Left-breast mammogram, MLO. 48 y/o patient.
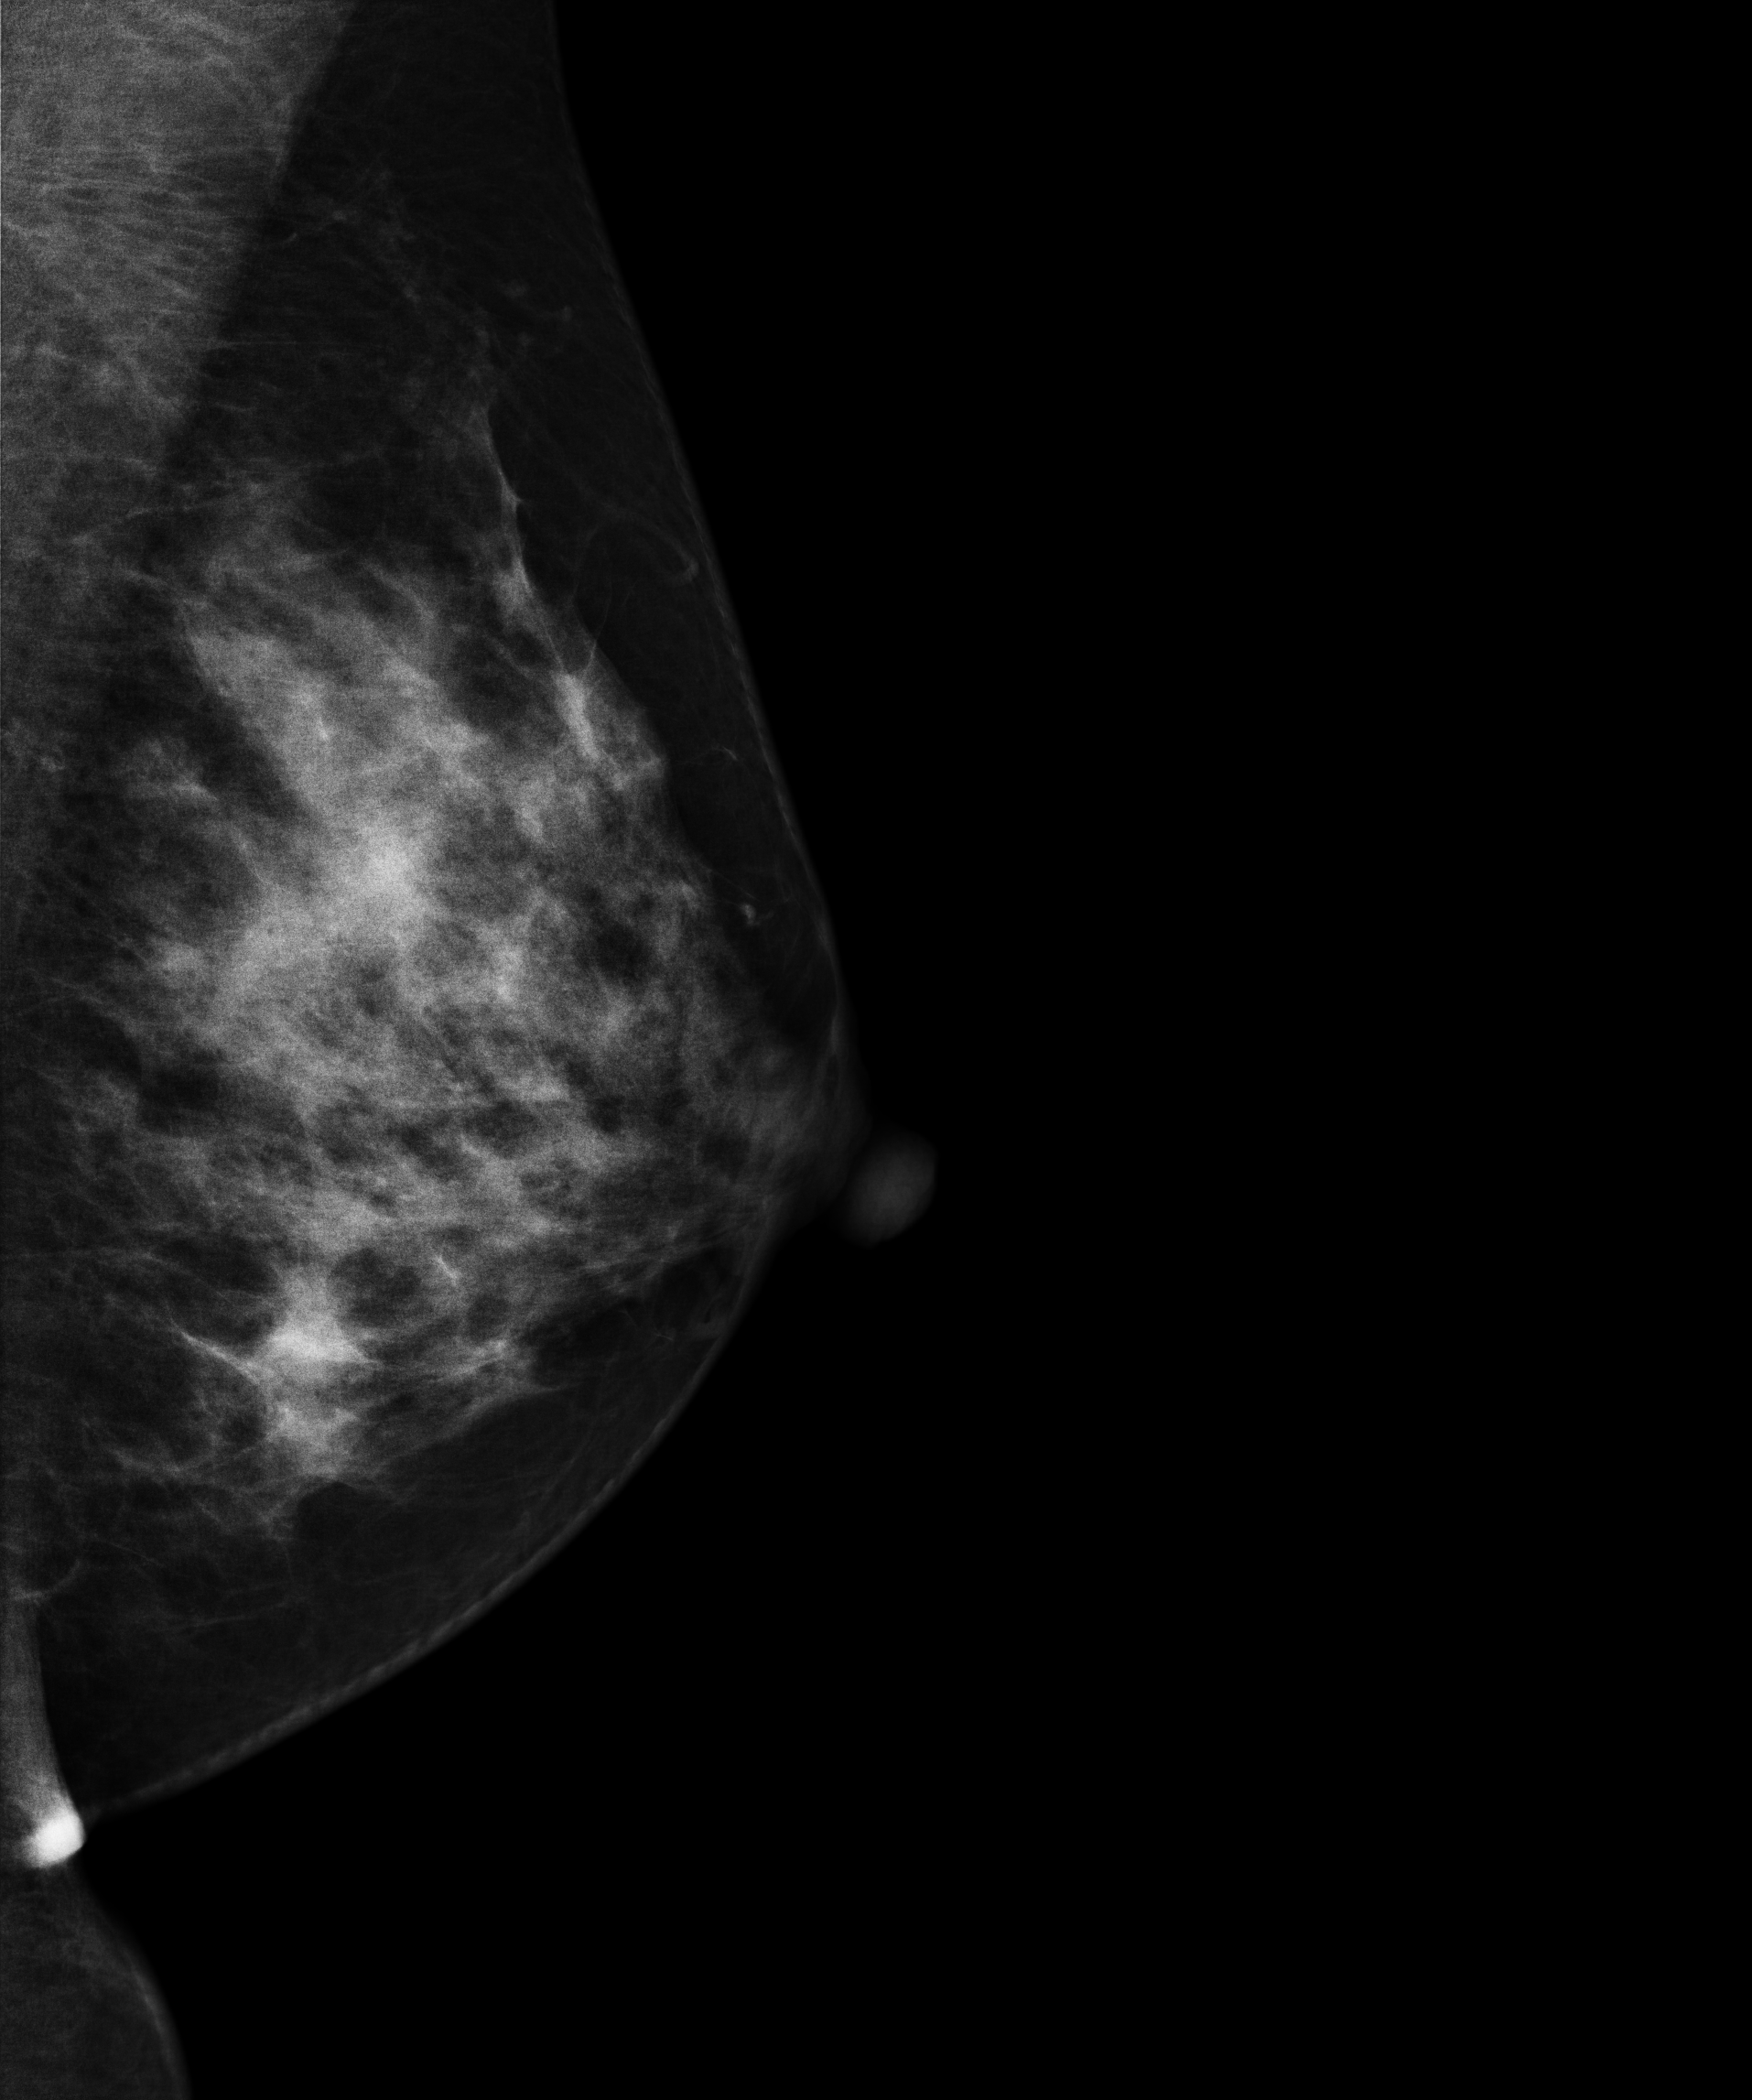
Contralateral breast — no documented abnormality on this side.